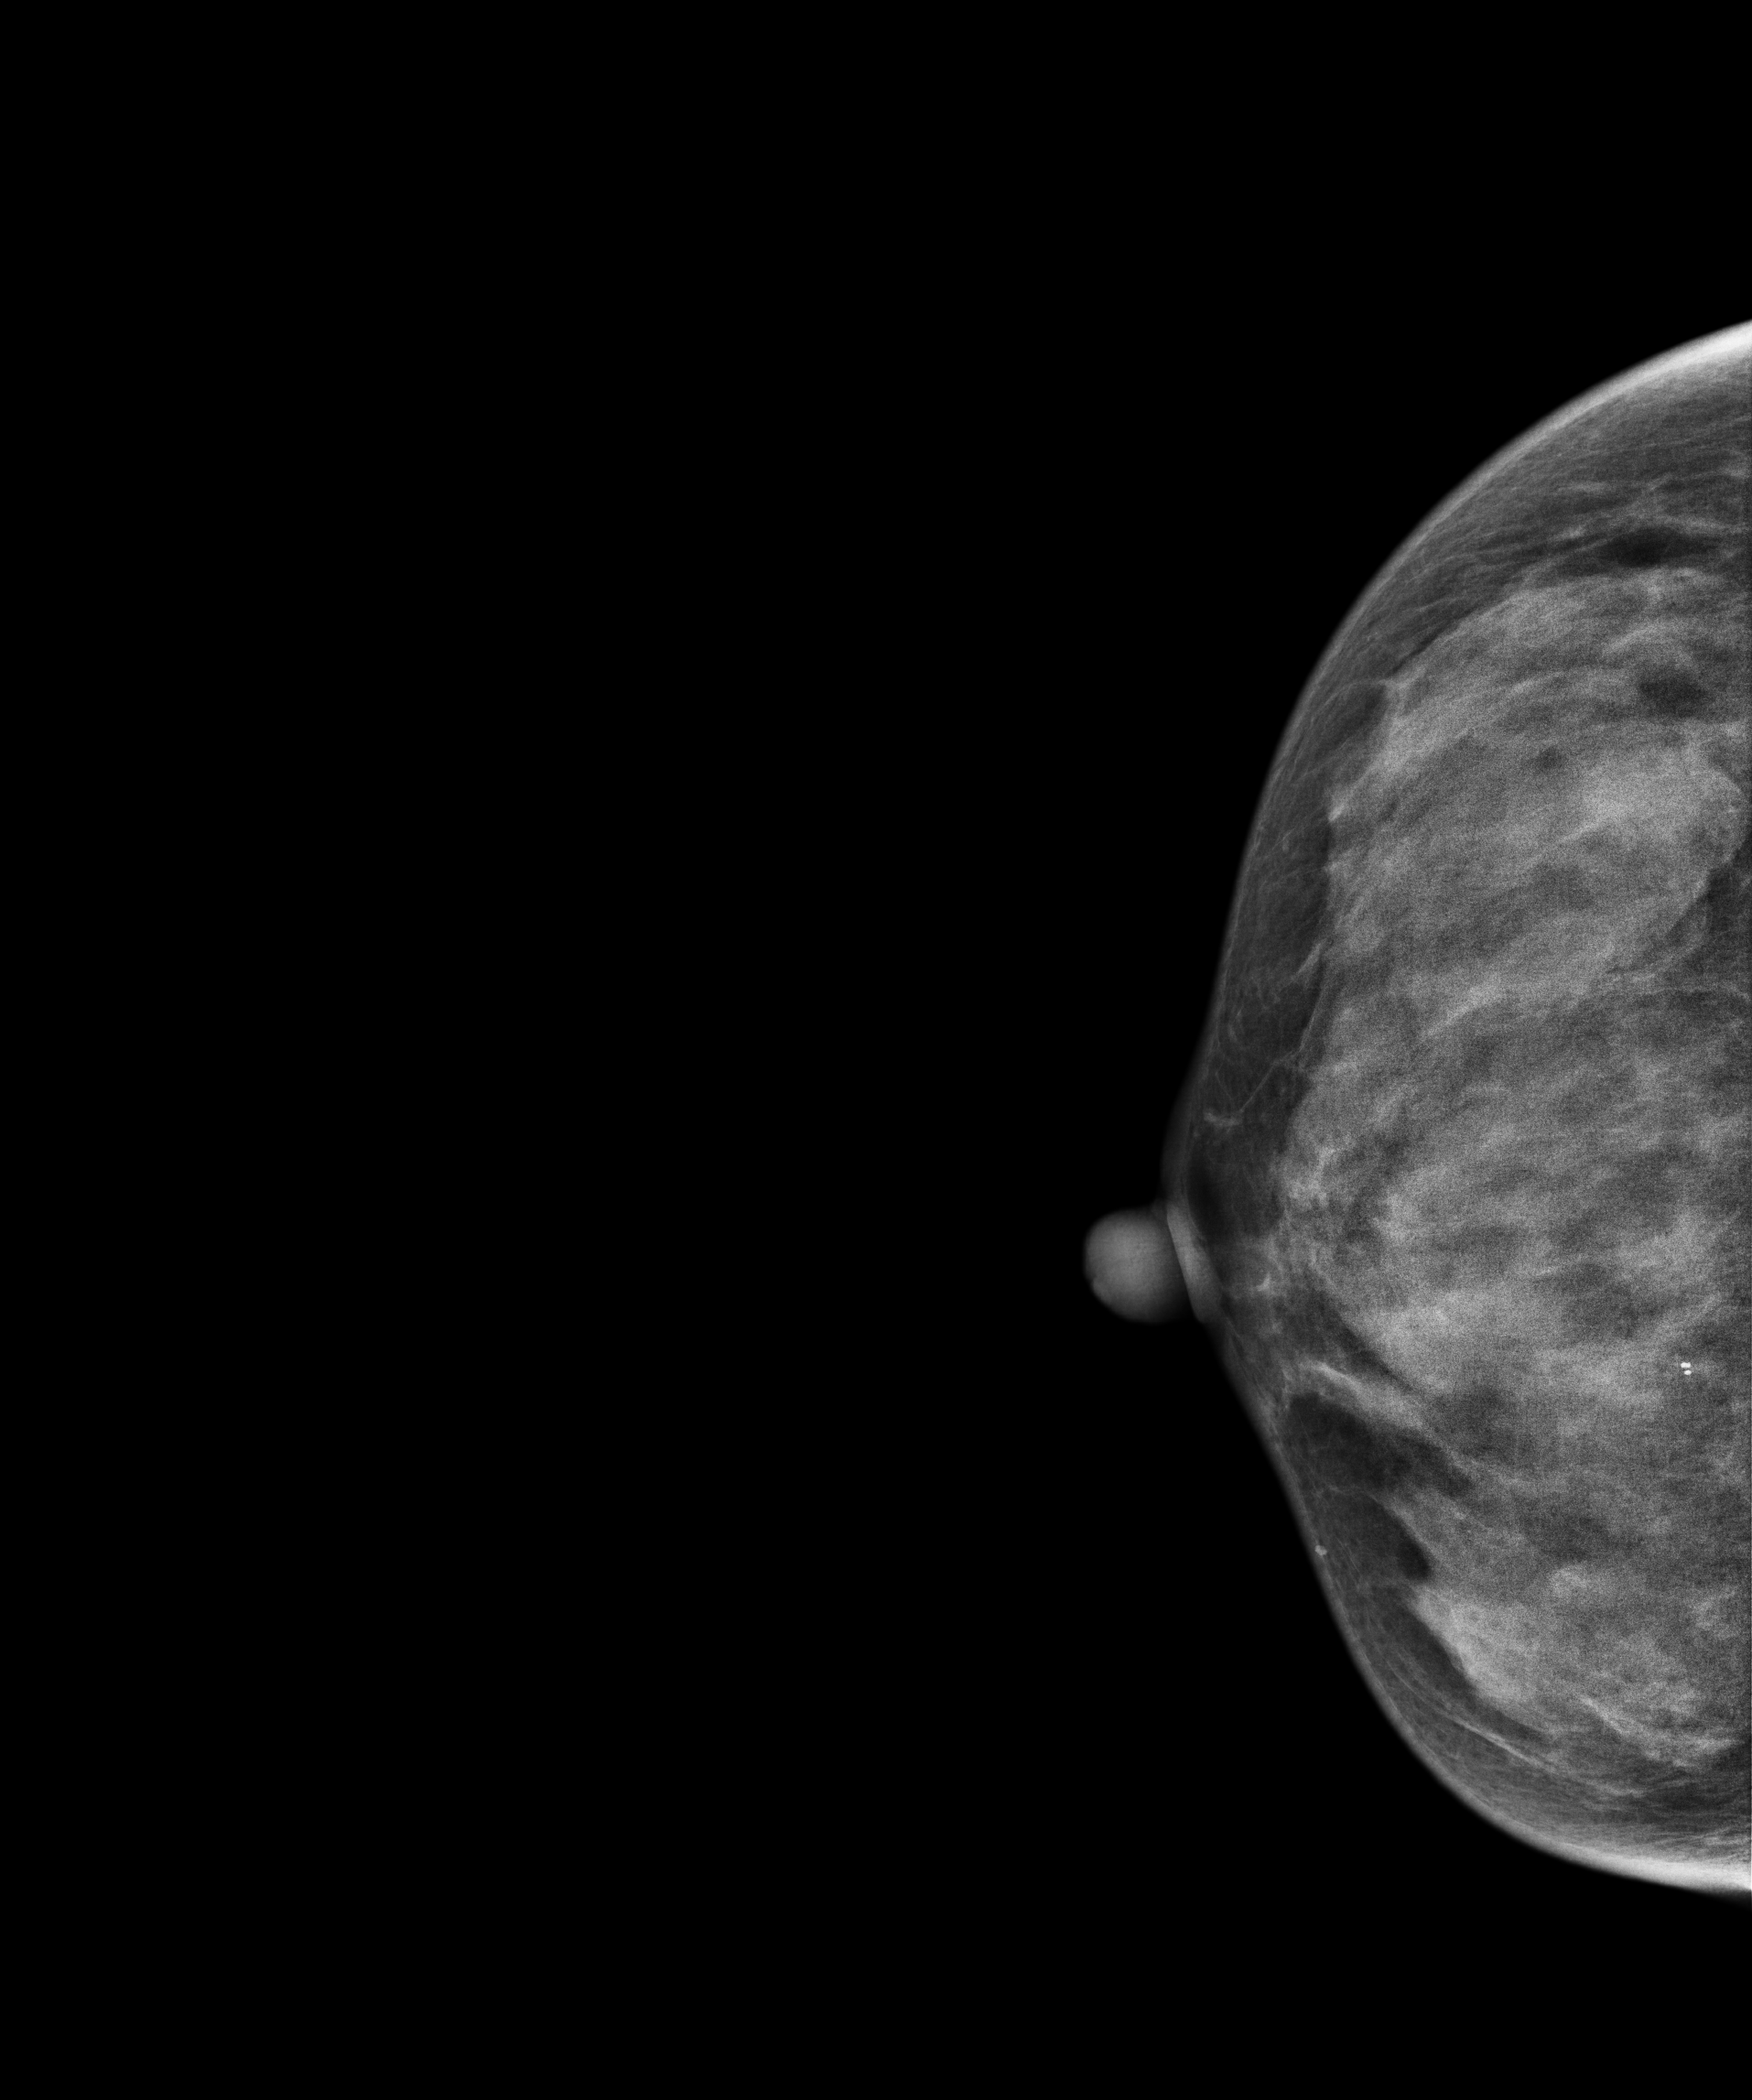
Digital mammography. Right breast, cranio-caudal projection. 34 y/o patient.
Contralateral breast — no documented abnormality on this side.